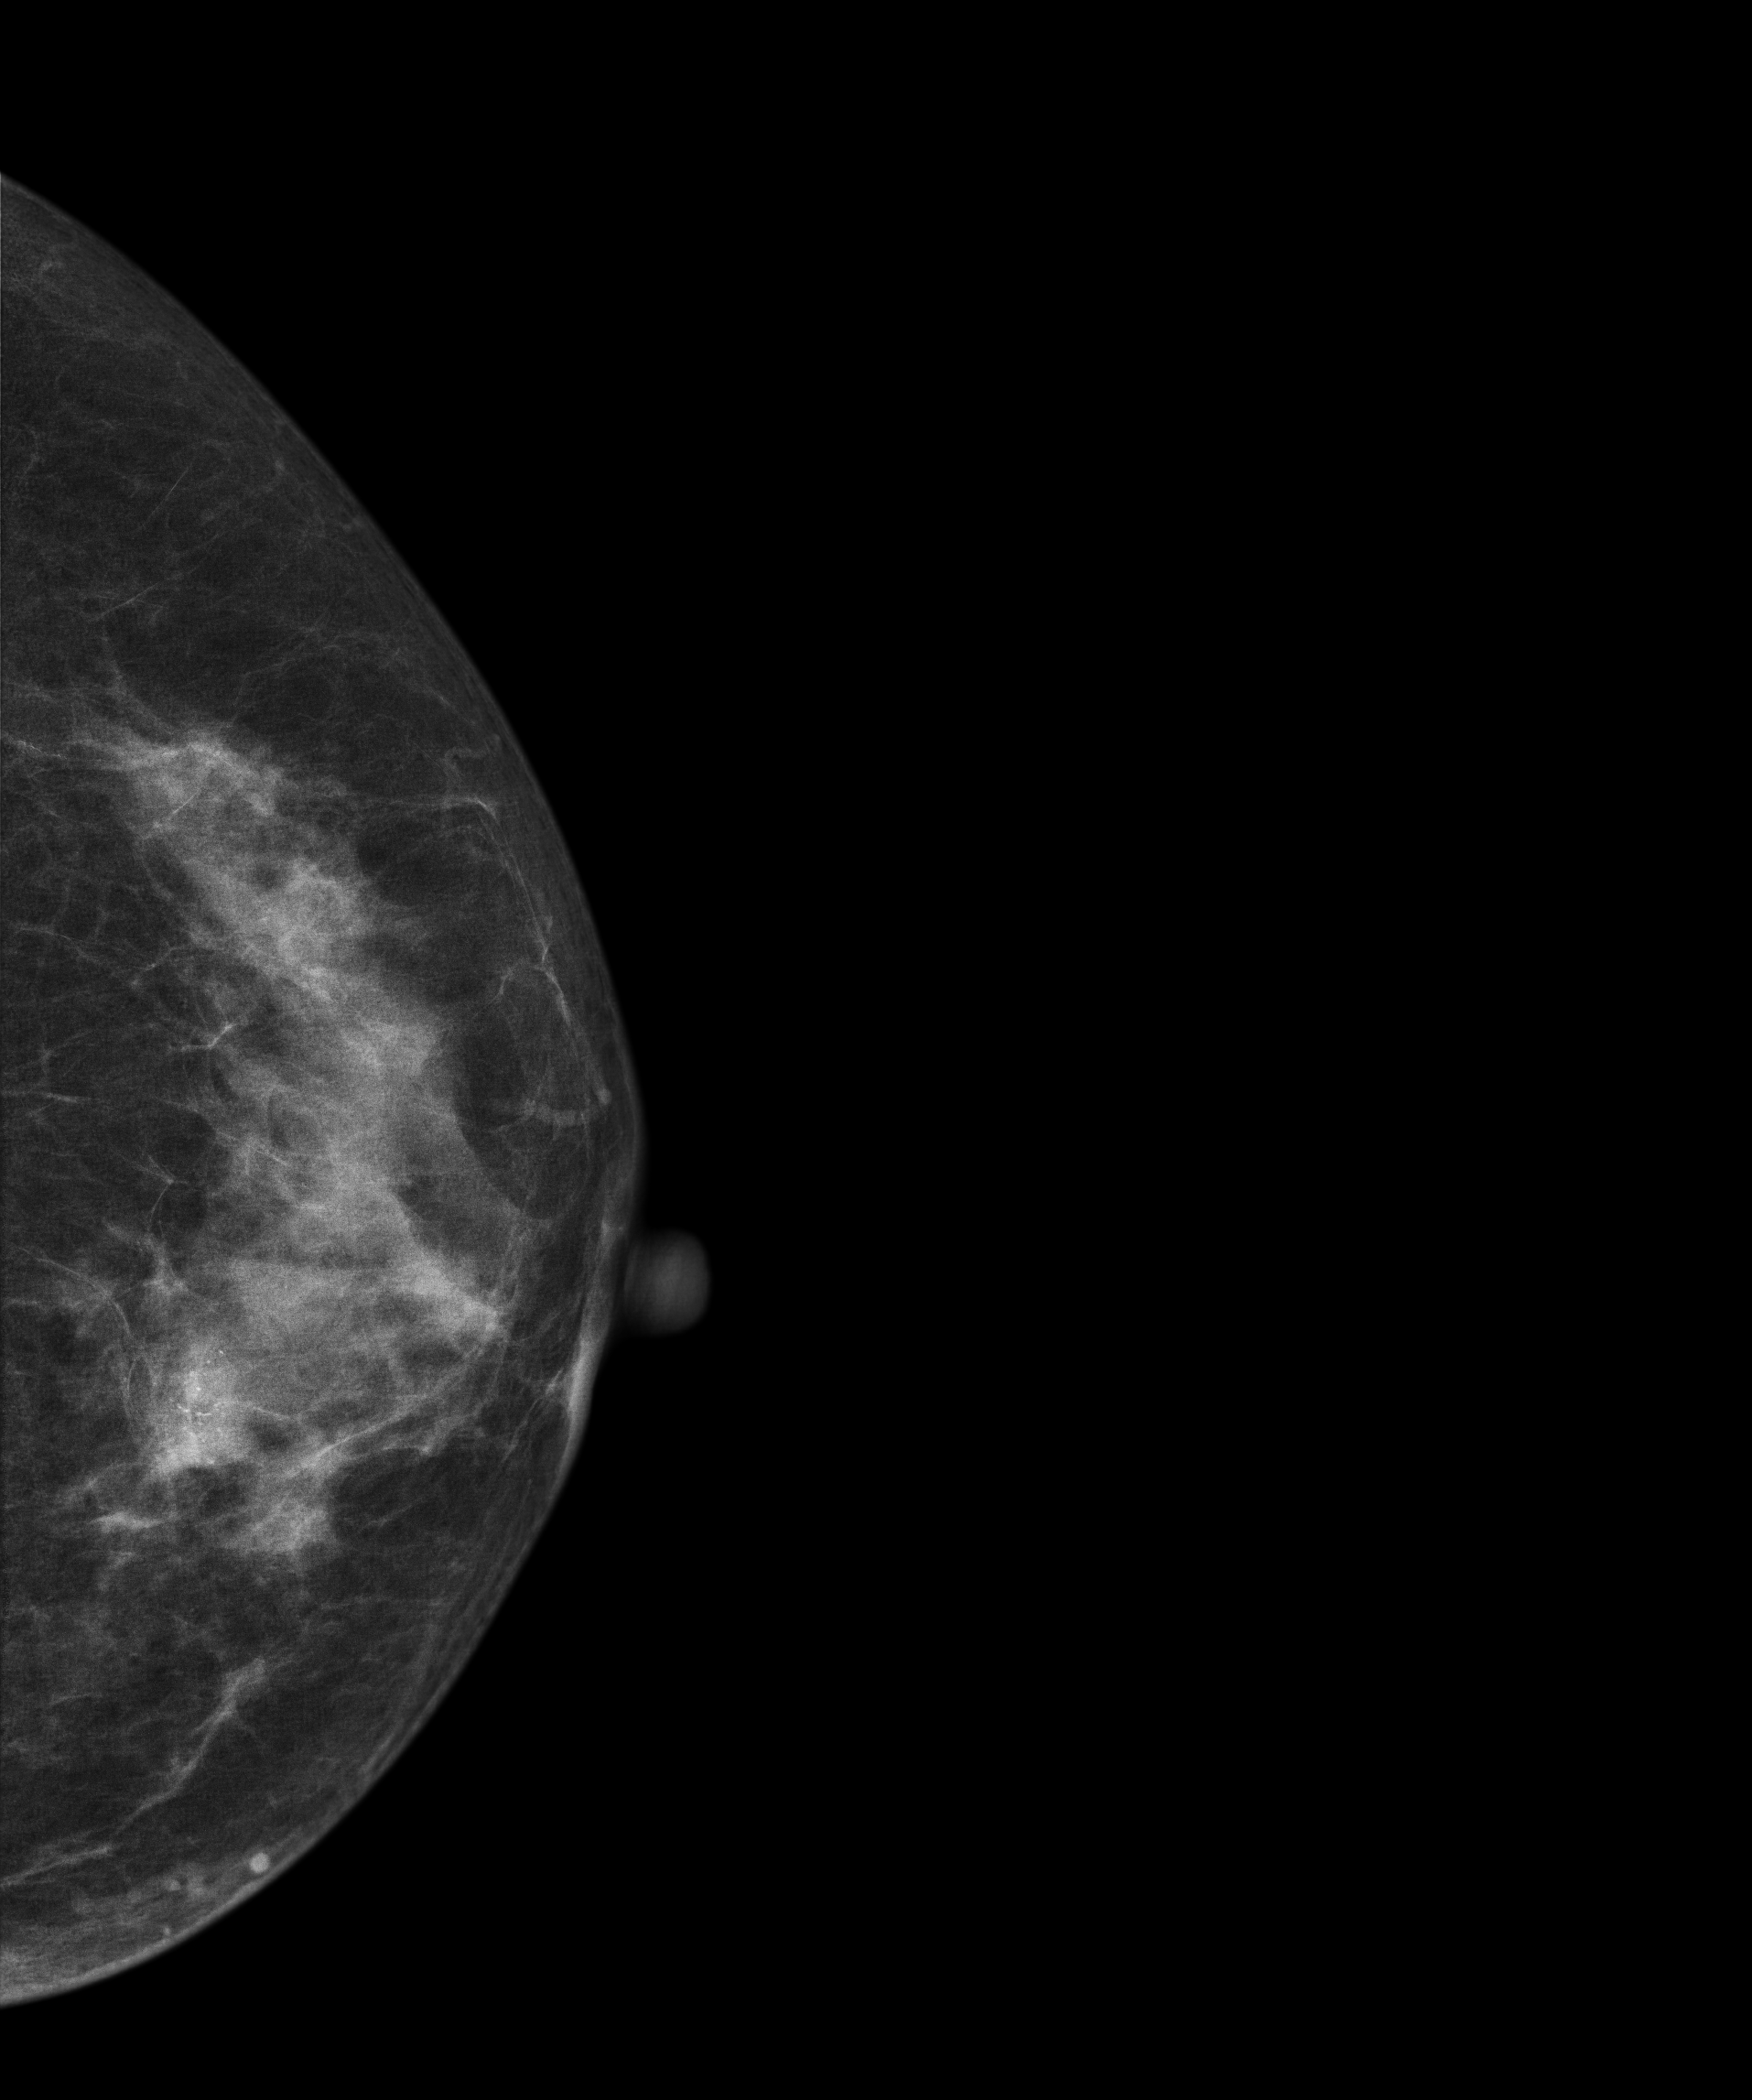
Cranio-caudal mammogram of the left breast. 57-year-old patient.
This breast has calcifications, histologically confirmed malignant.